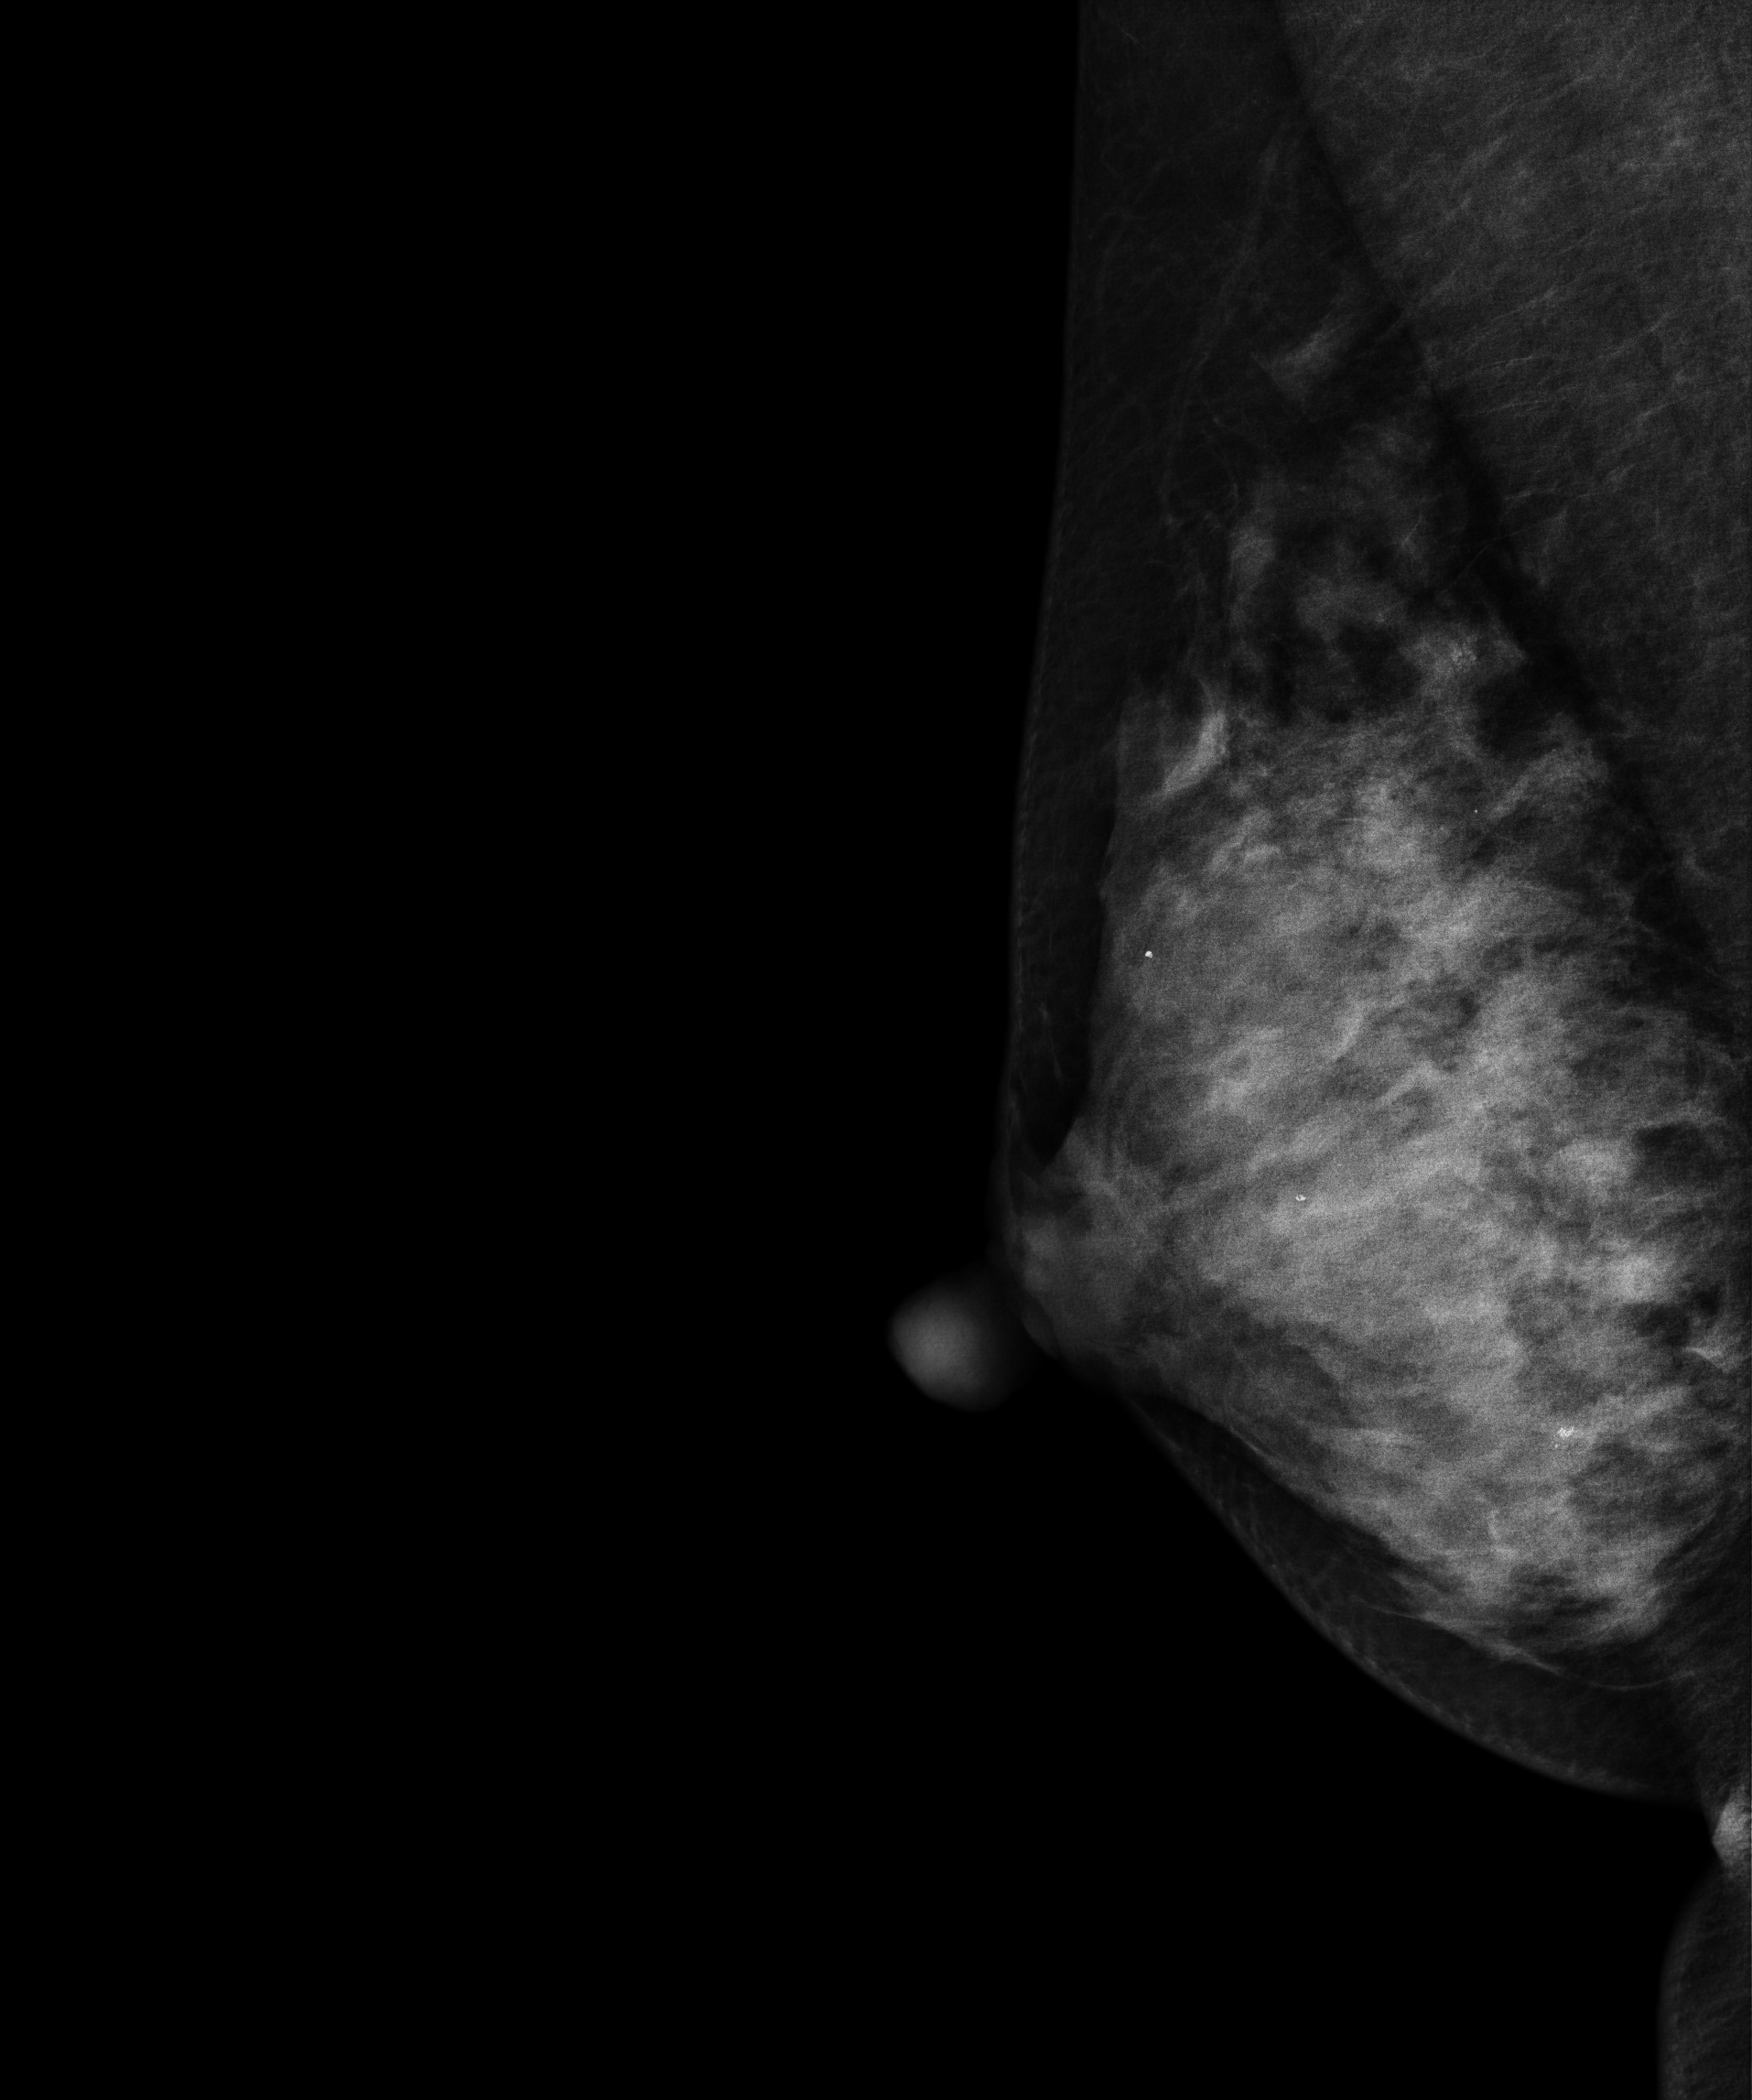
Mammogram — right medio-lateral oblique. 53-year-old patient.
This breast has calcifications, biopsy-confirmed benign.